CC mammogram of the right breast. 49-year-old patient.
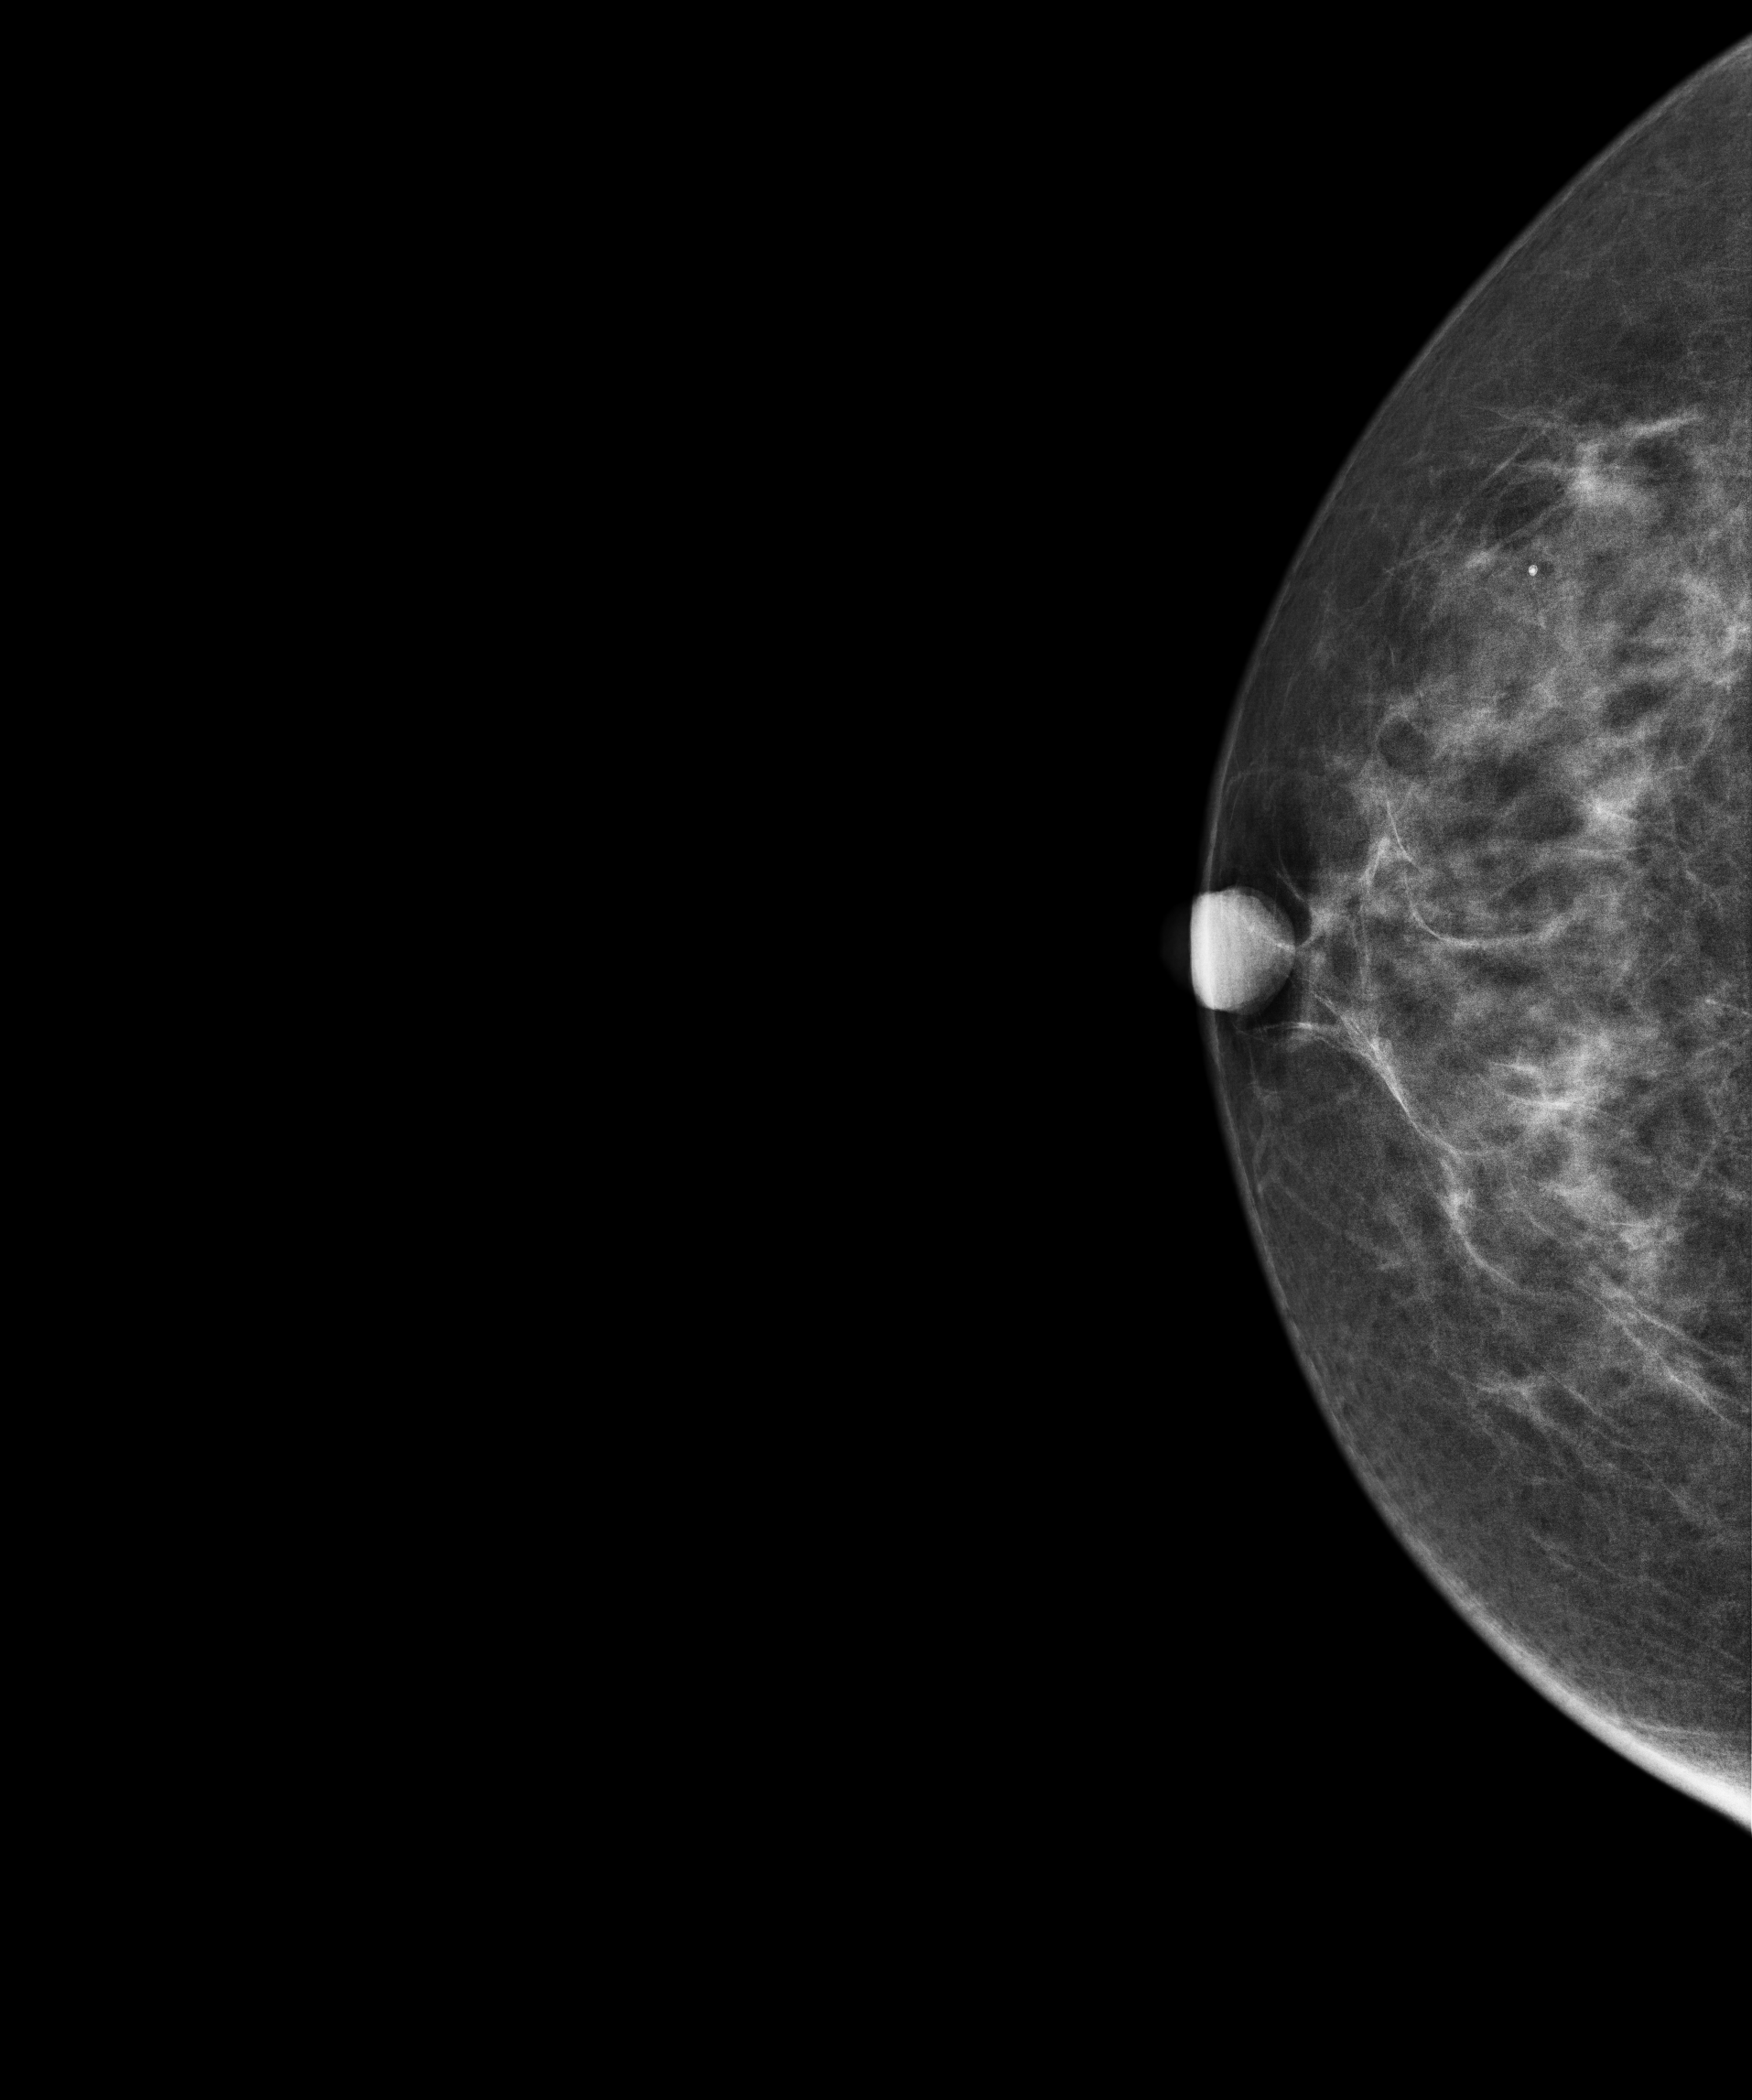
Contralateral breast — no documented abnormality on this side.